Right-breast mammogram, cranio-caudal. Patient age 66.
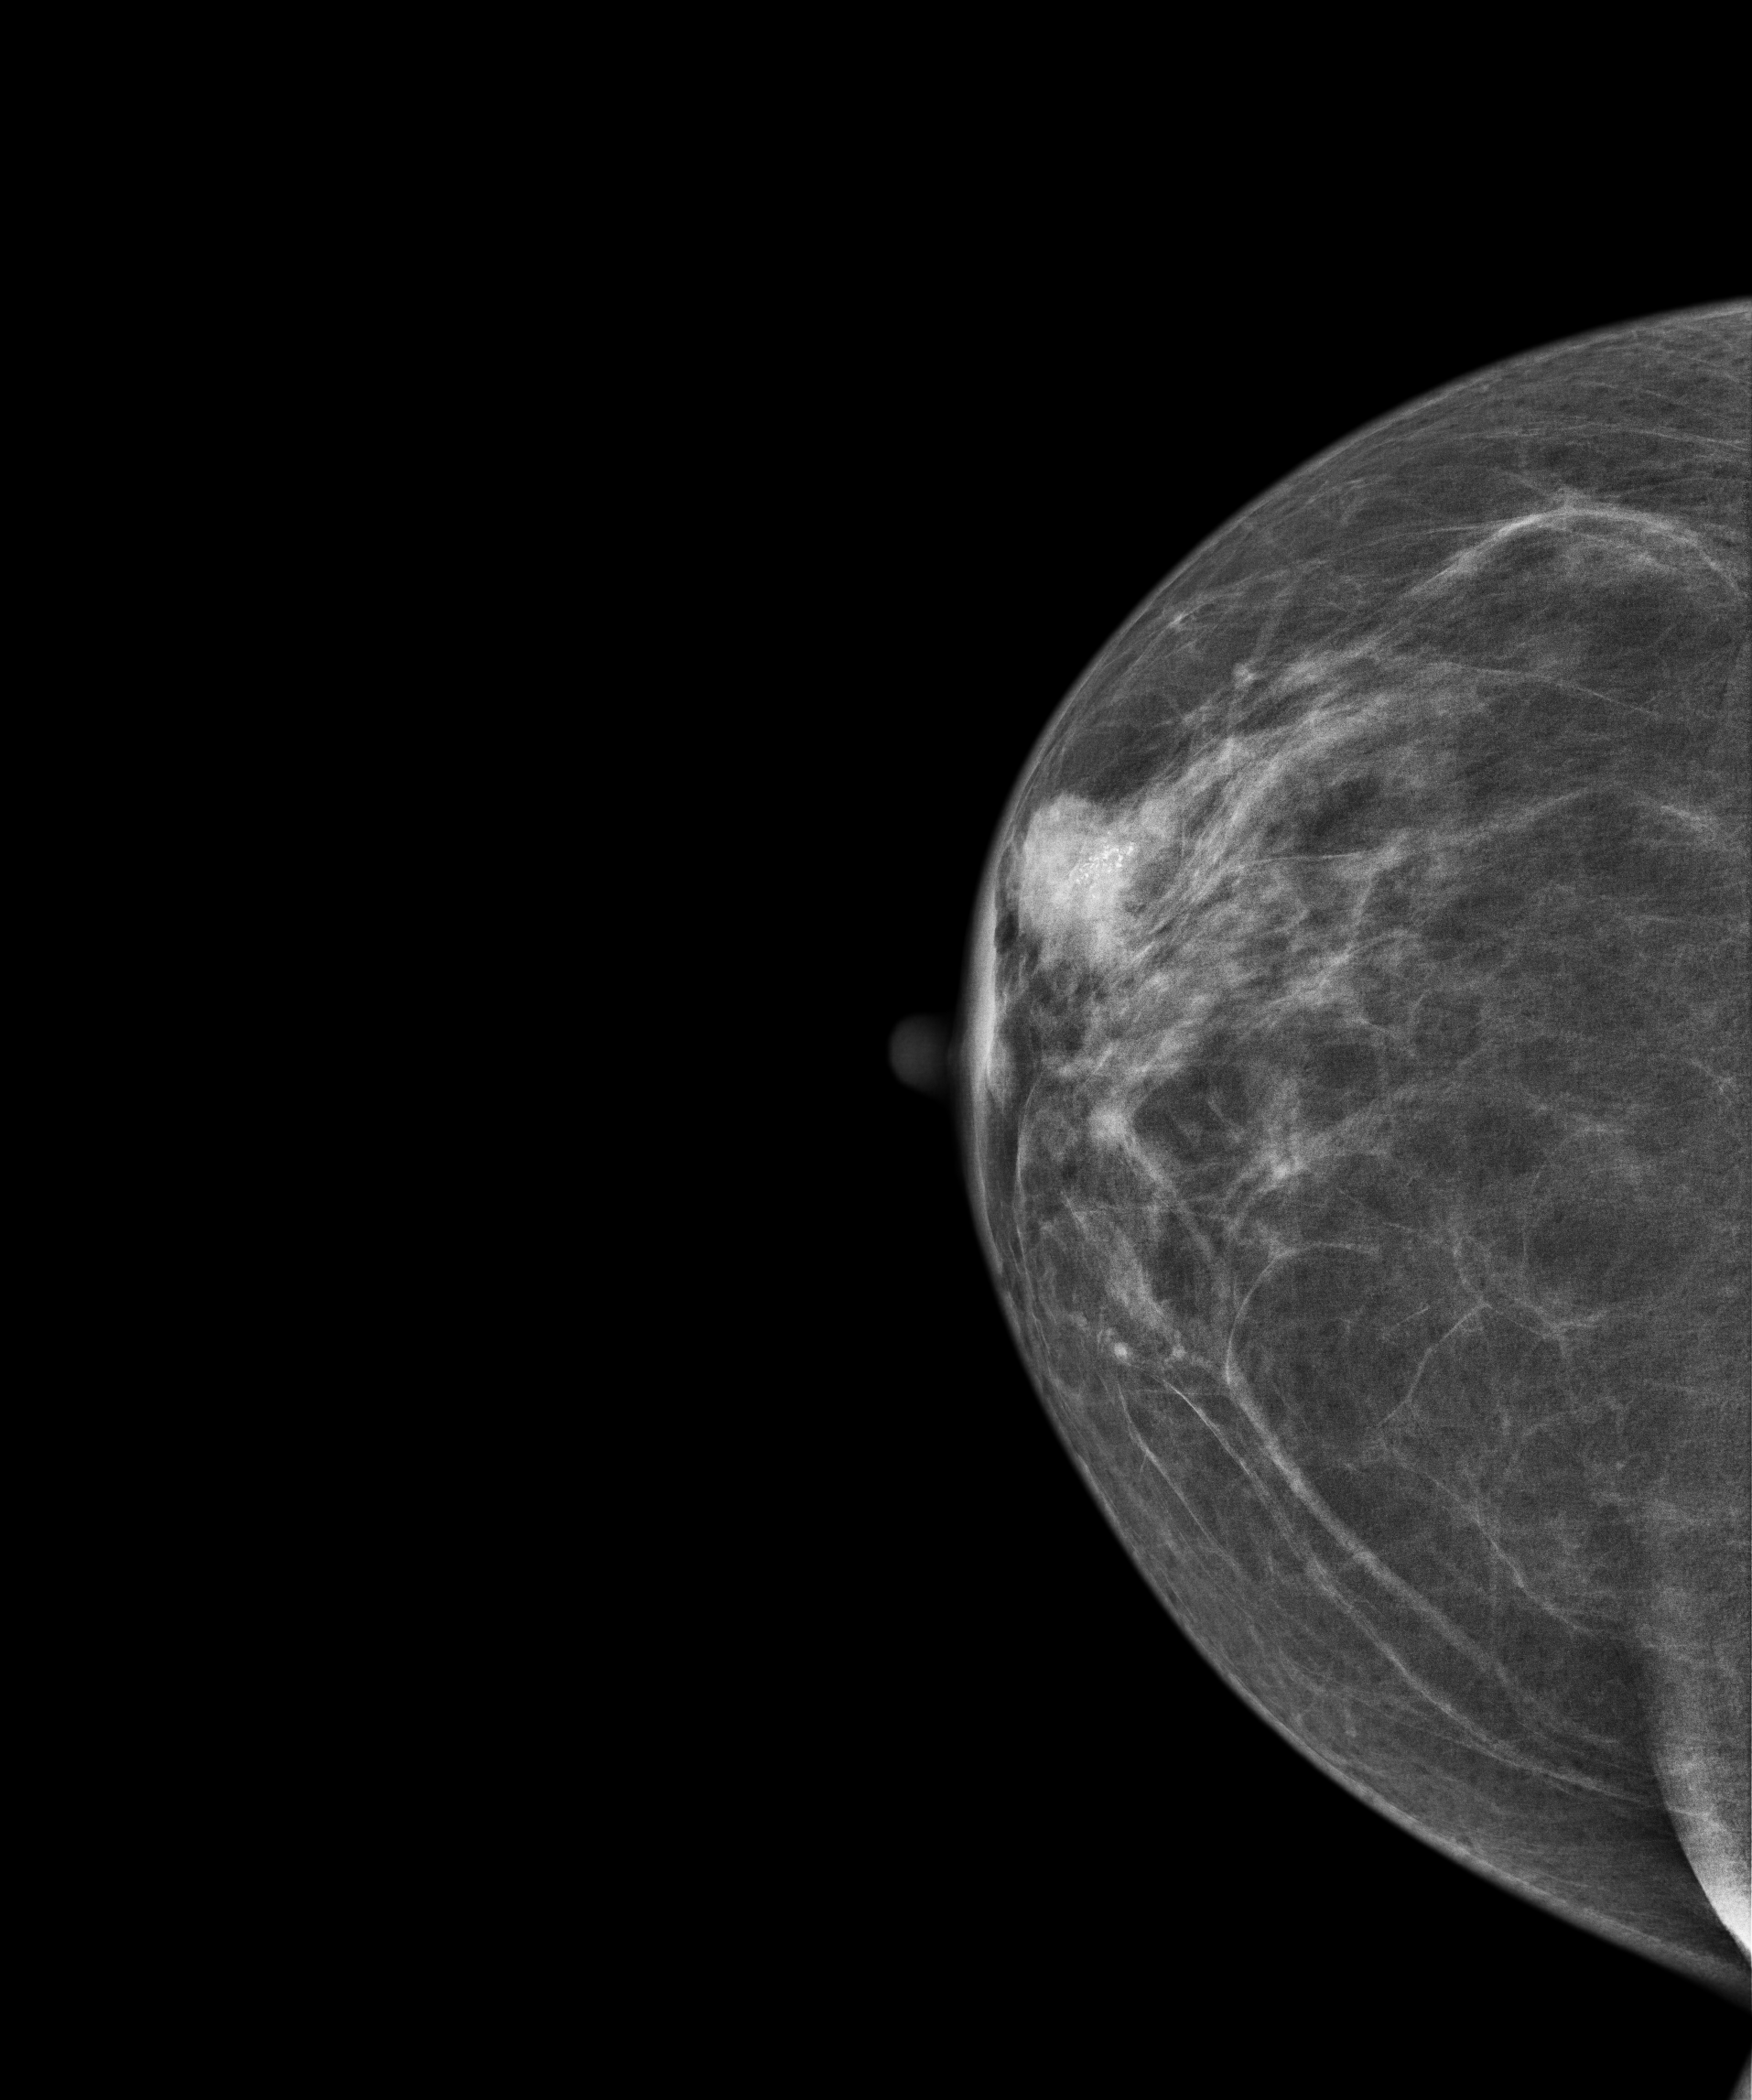
This breast has a mass and calcifications, pathology-confirmed malignant.